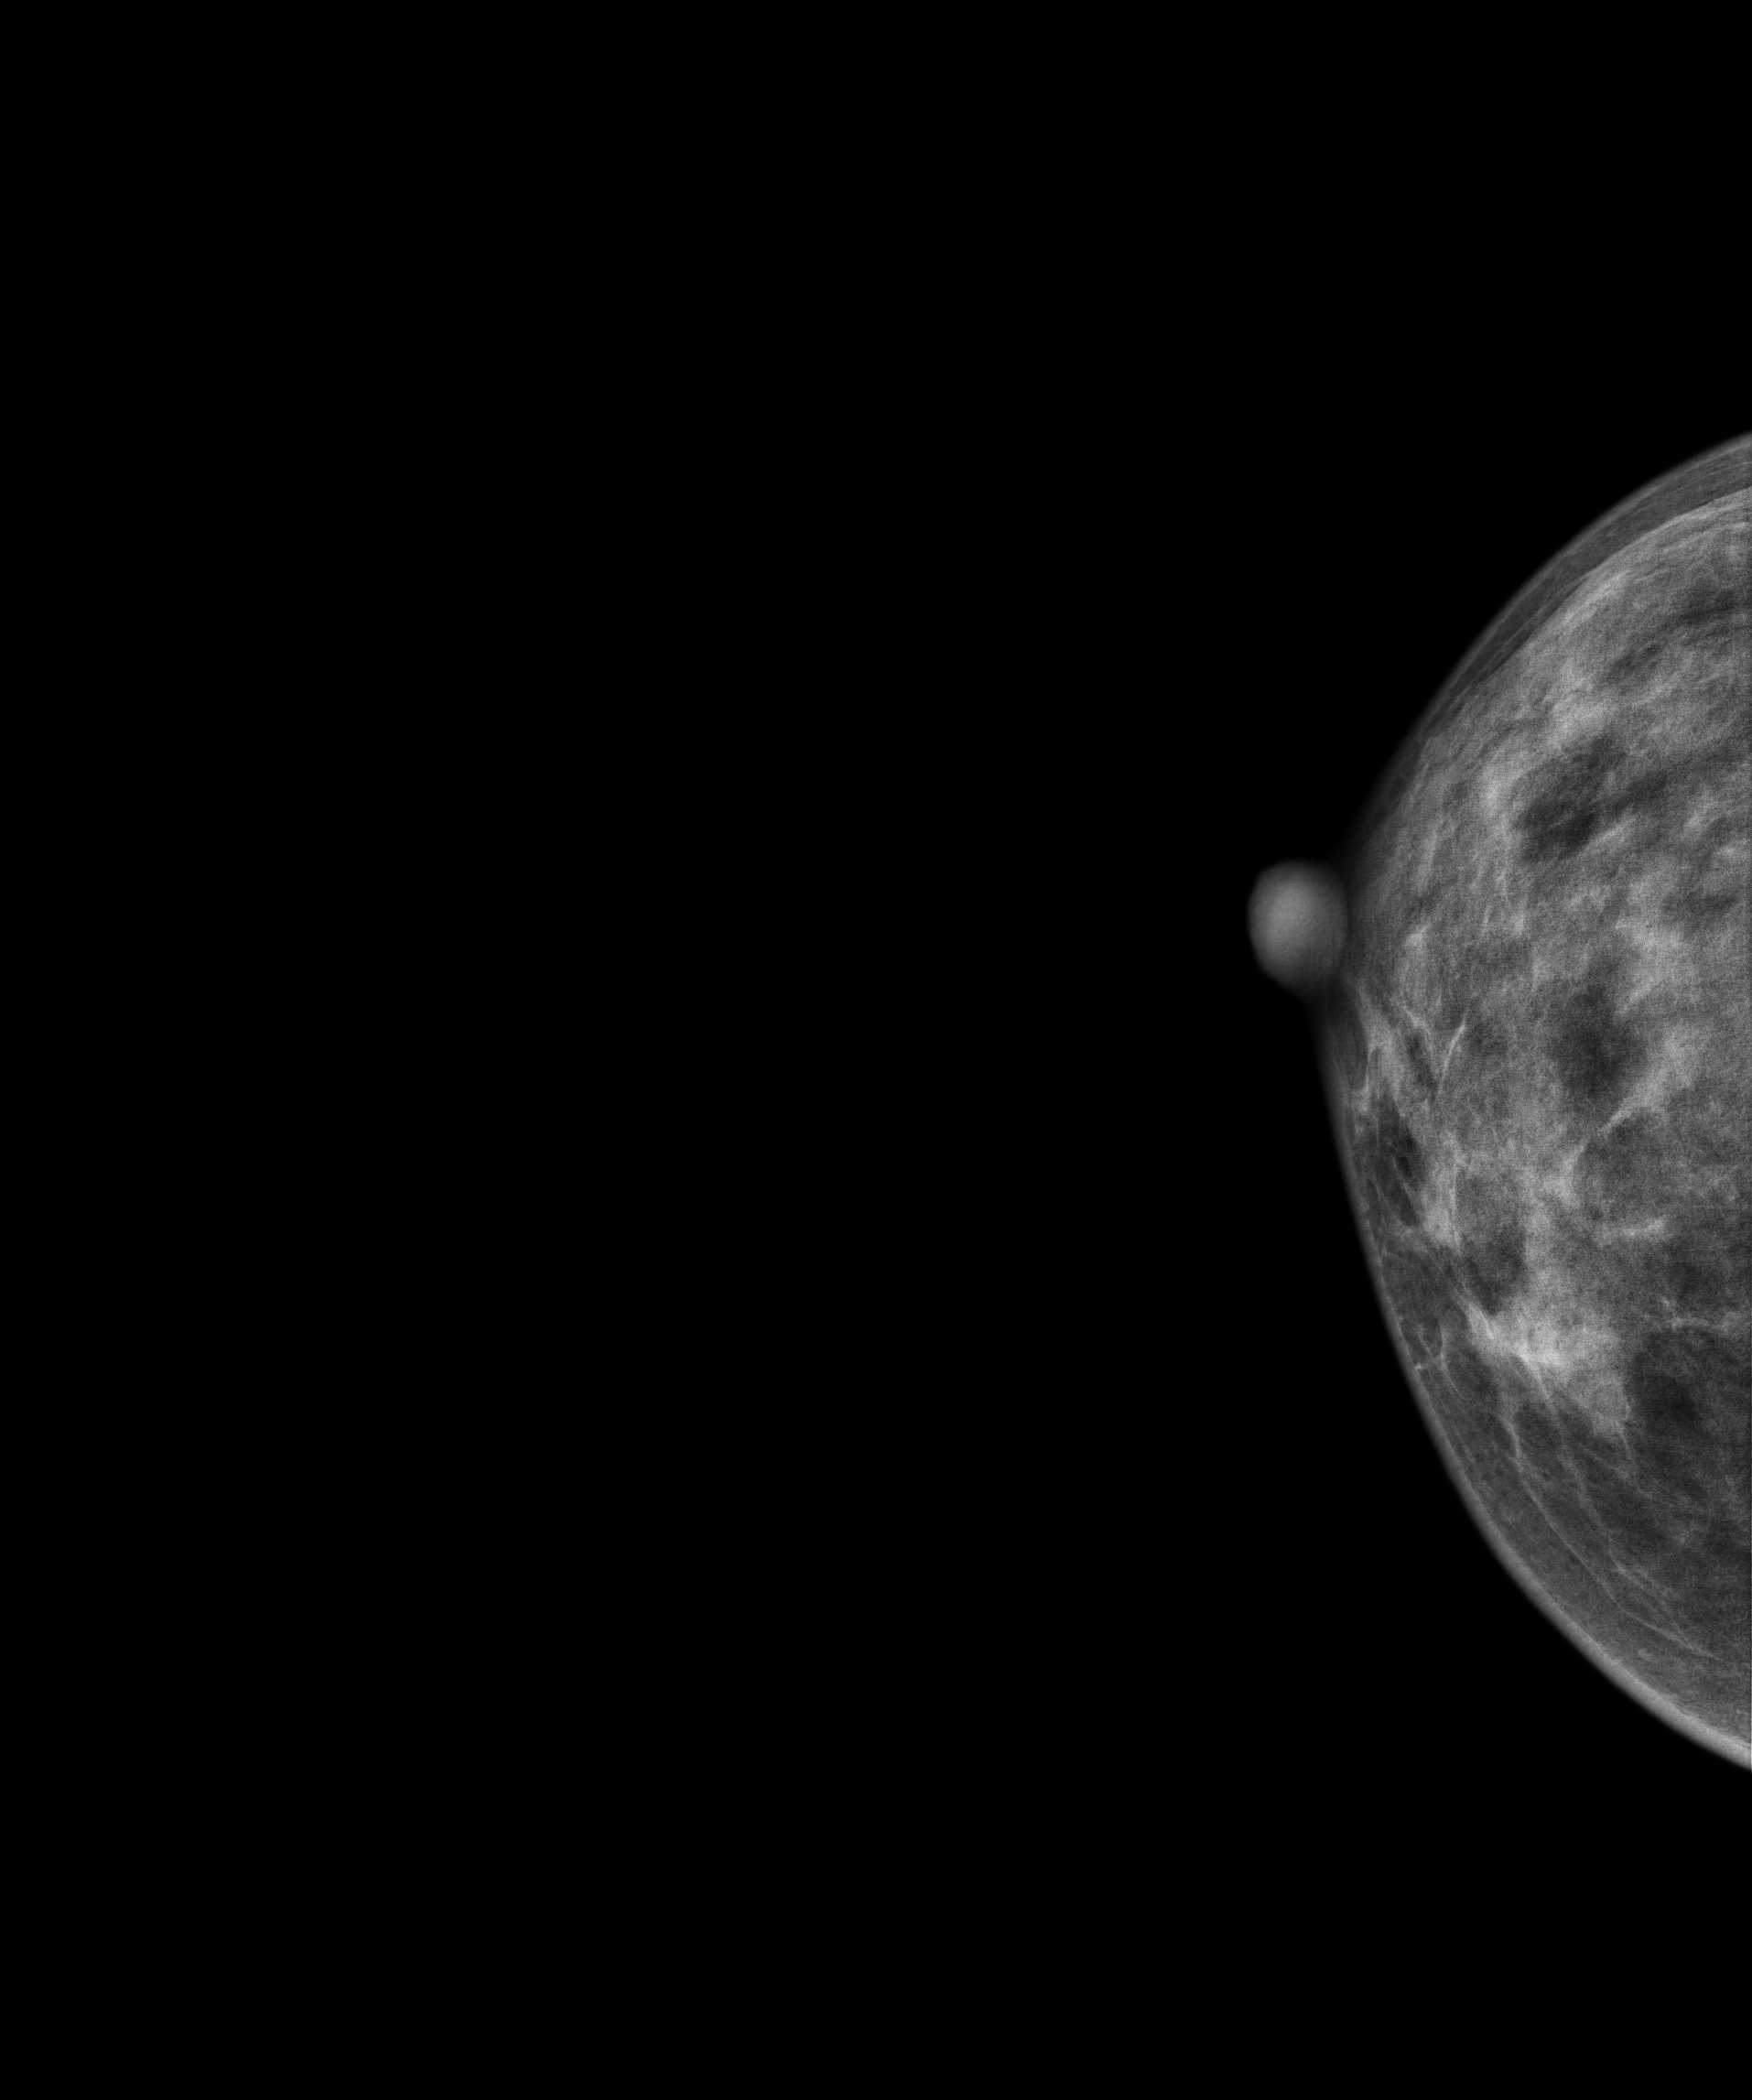
Mammogram — right cranio-caudal. 42 y/o patient.
Contralateral breast — no documented abnormality on this side.